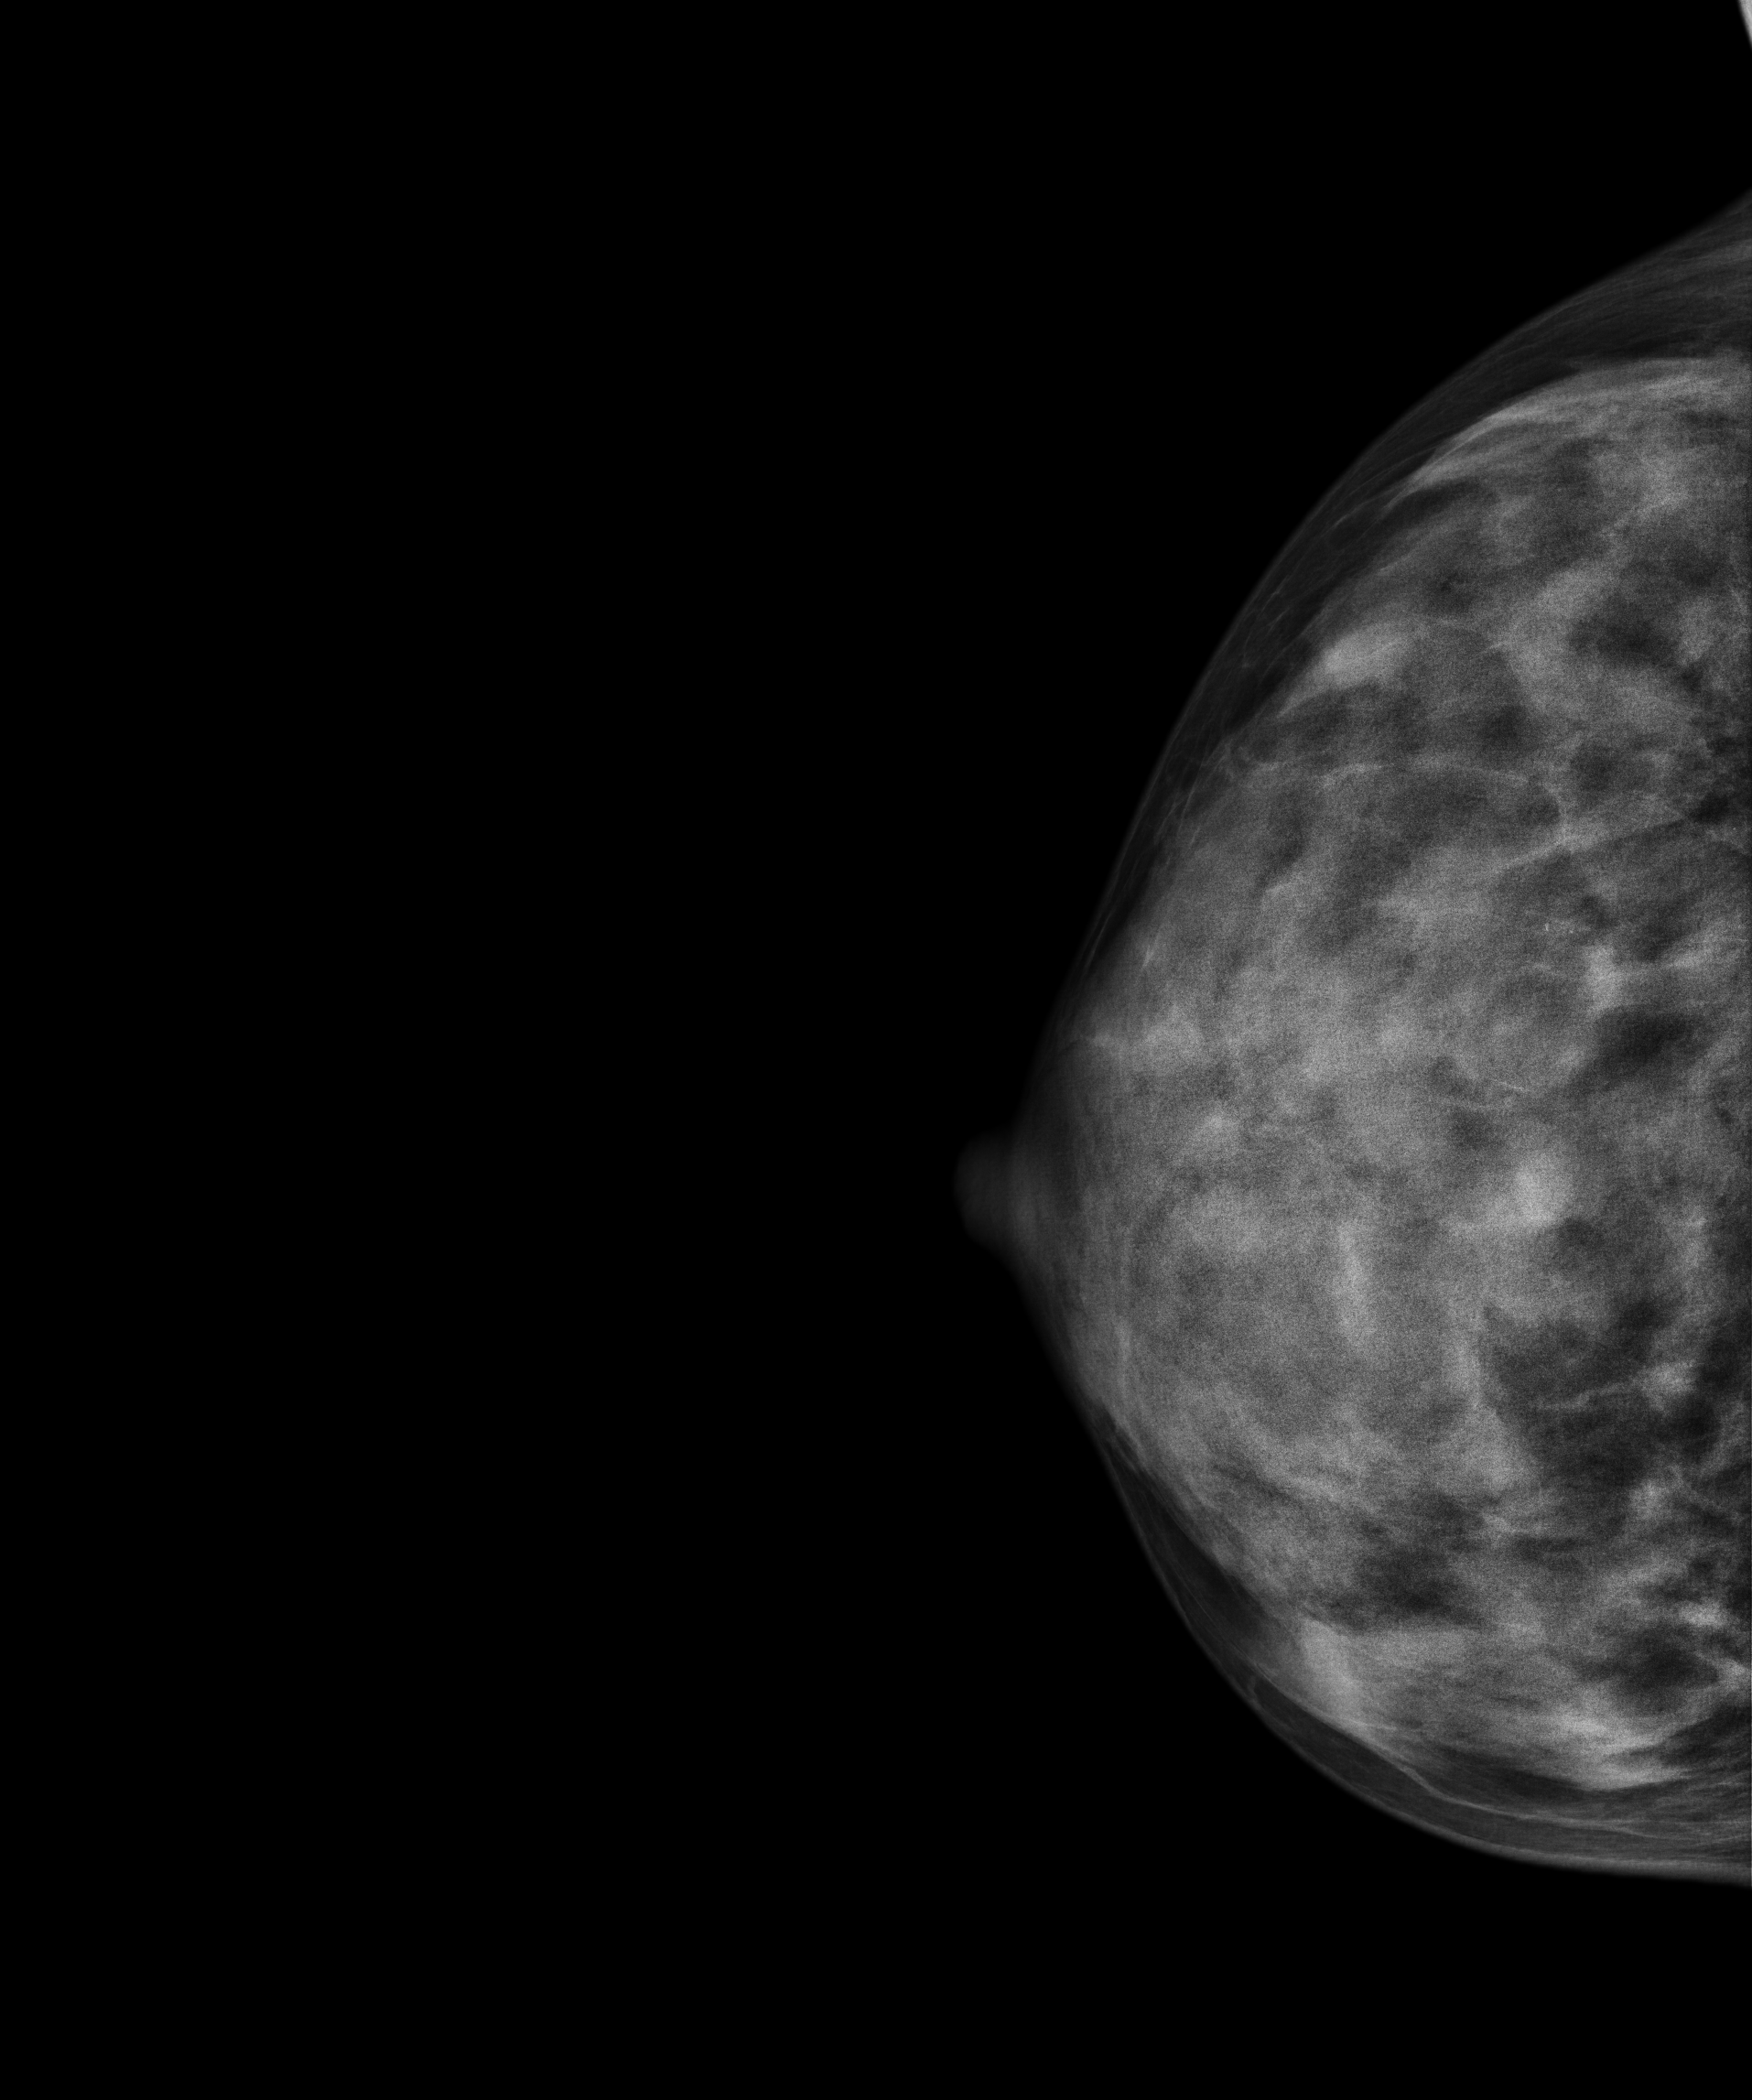
Right-breast mammogram, cranio-caudal. 46 y/o patient.
Contralateral breast — no documented abnormality on this side.